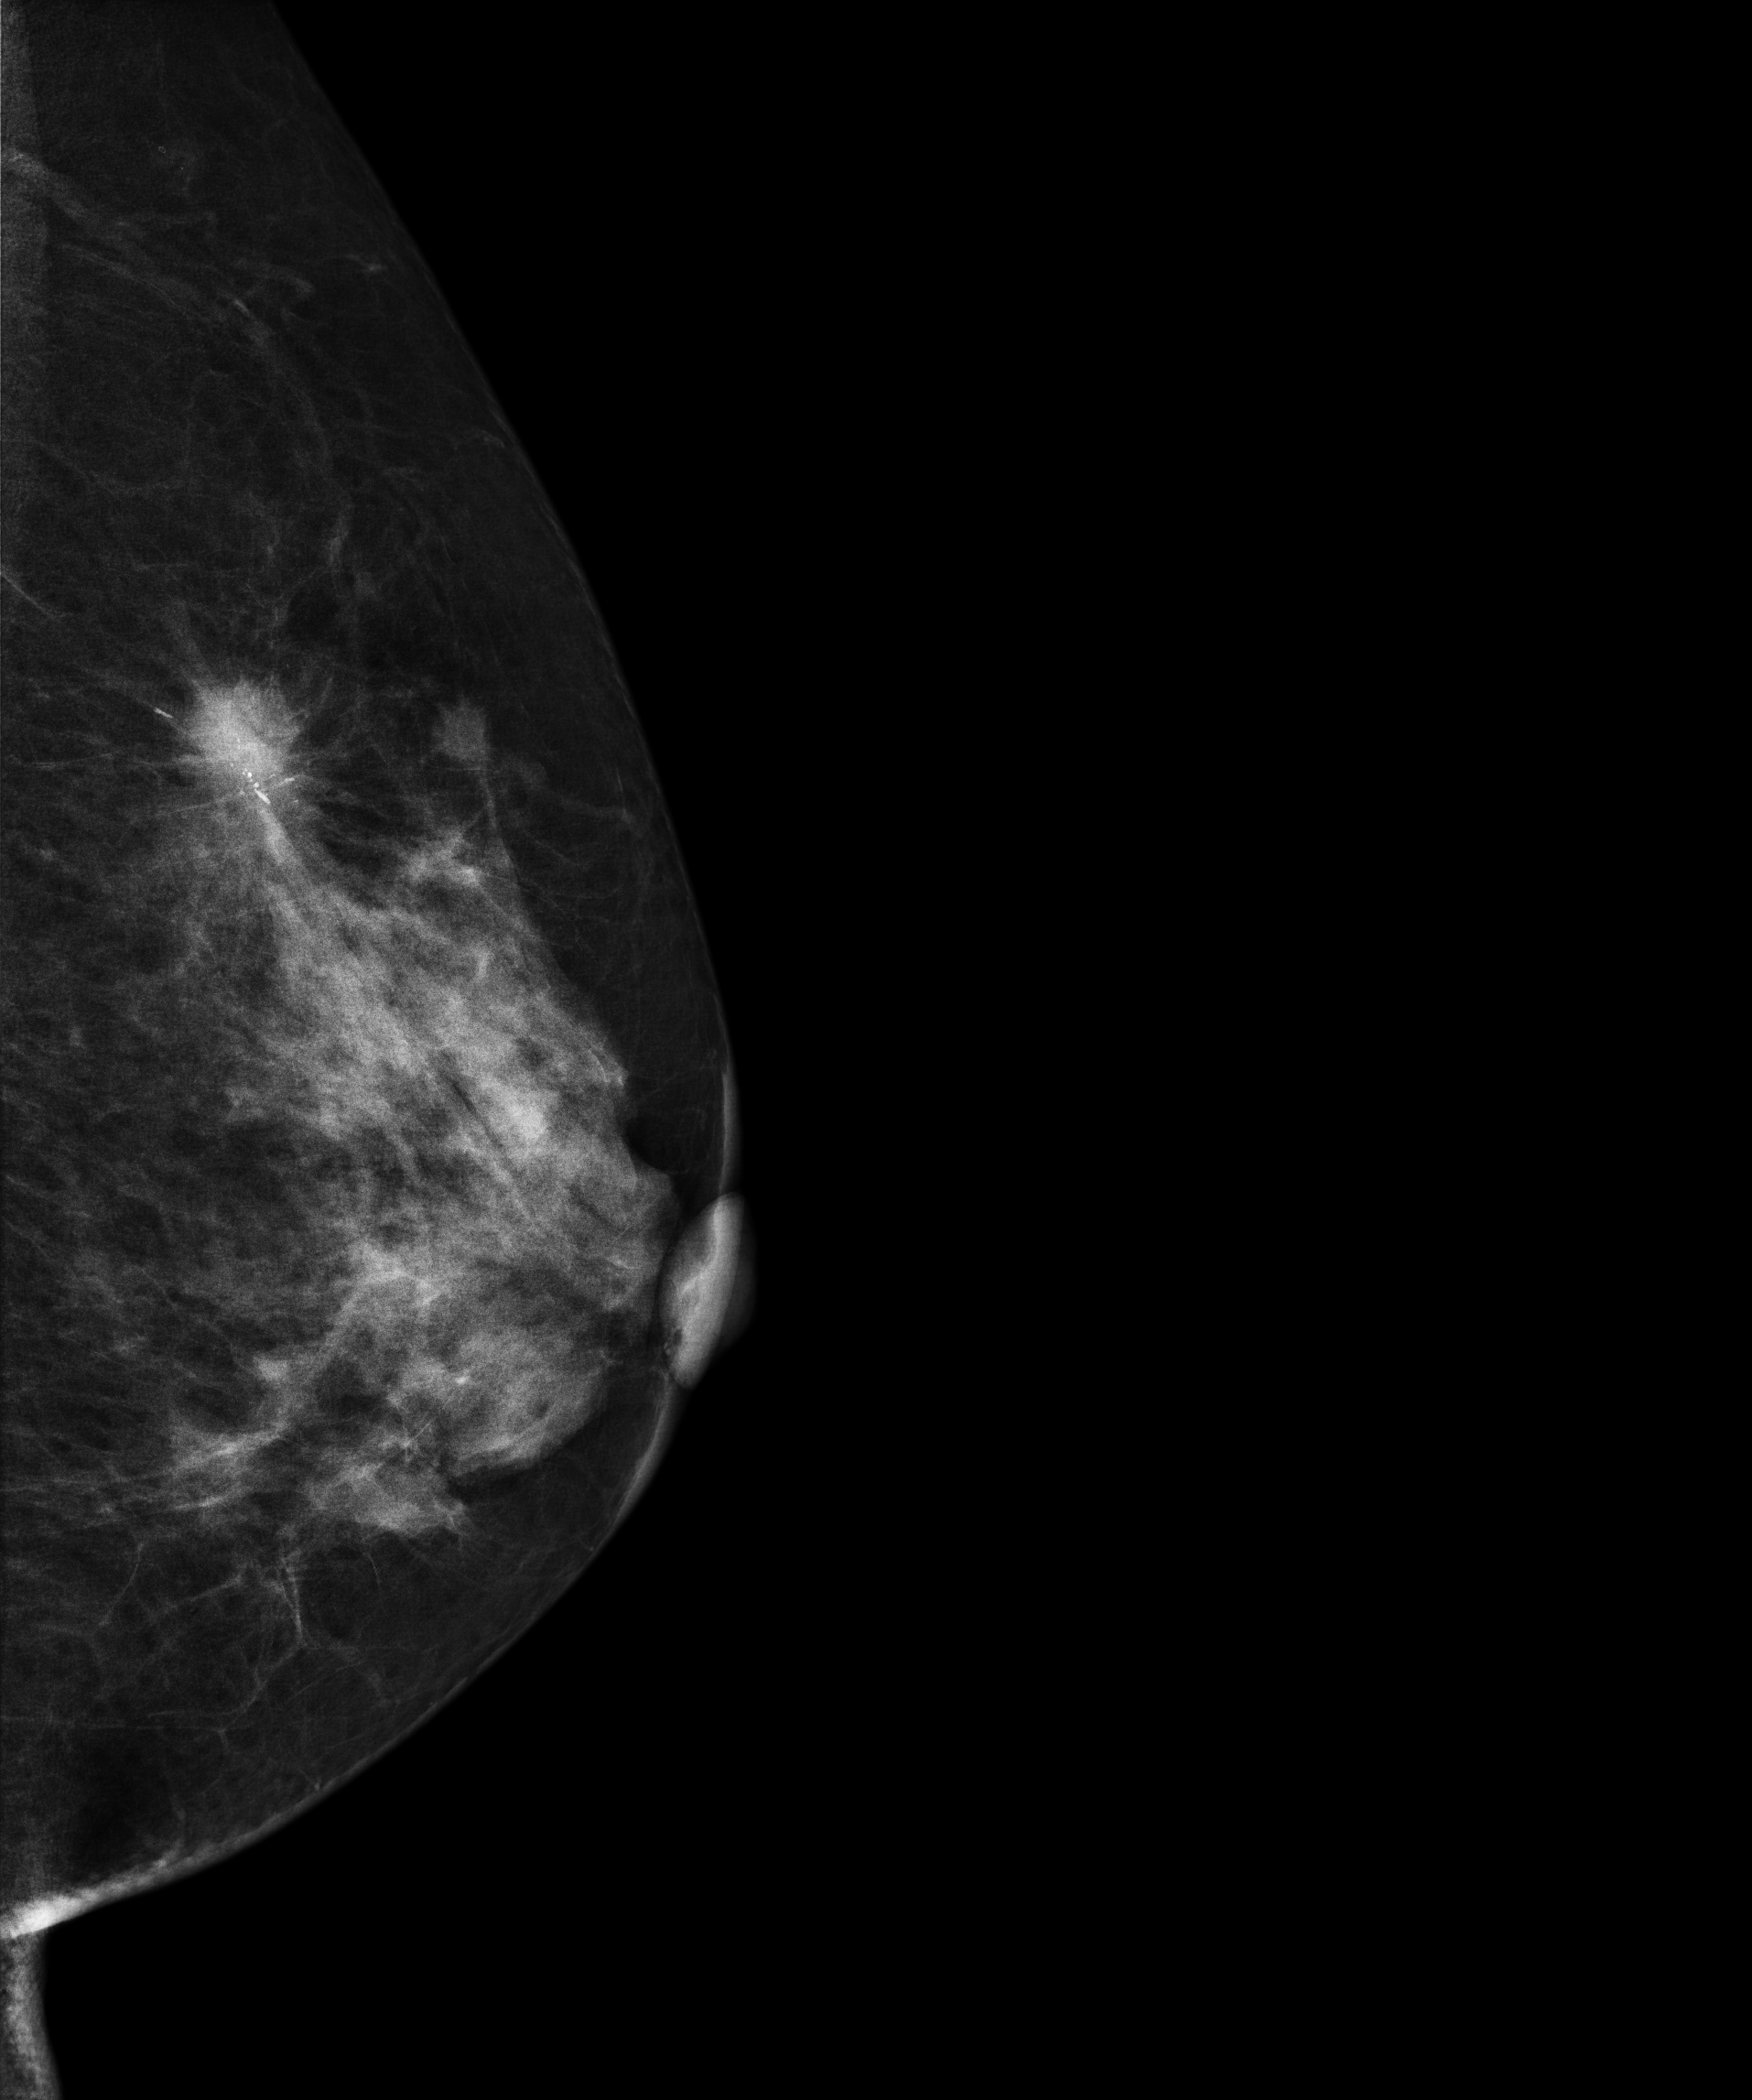
Left-breast mammogram, medio-lateral oblique. Patient age 56.
This breast has a mass and calcifications, biopsy-proven malignant.